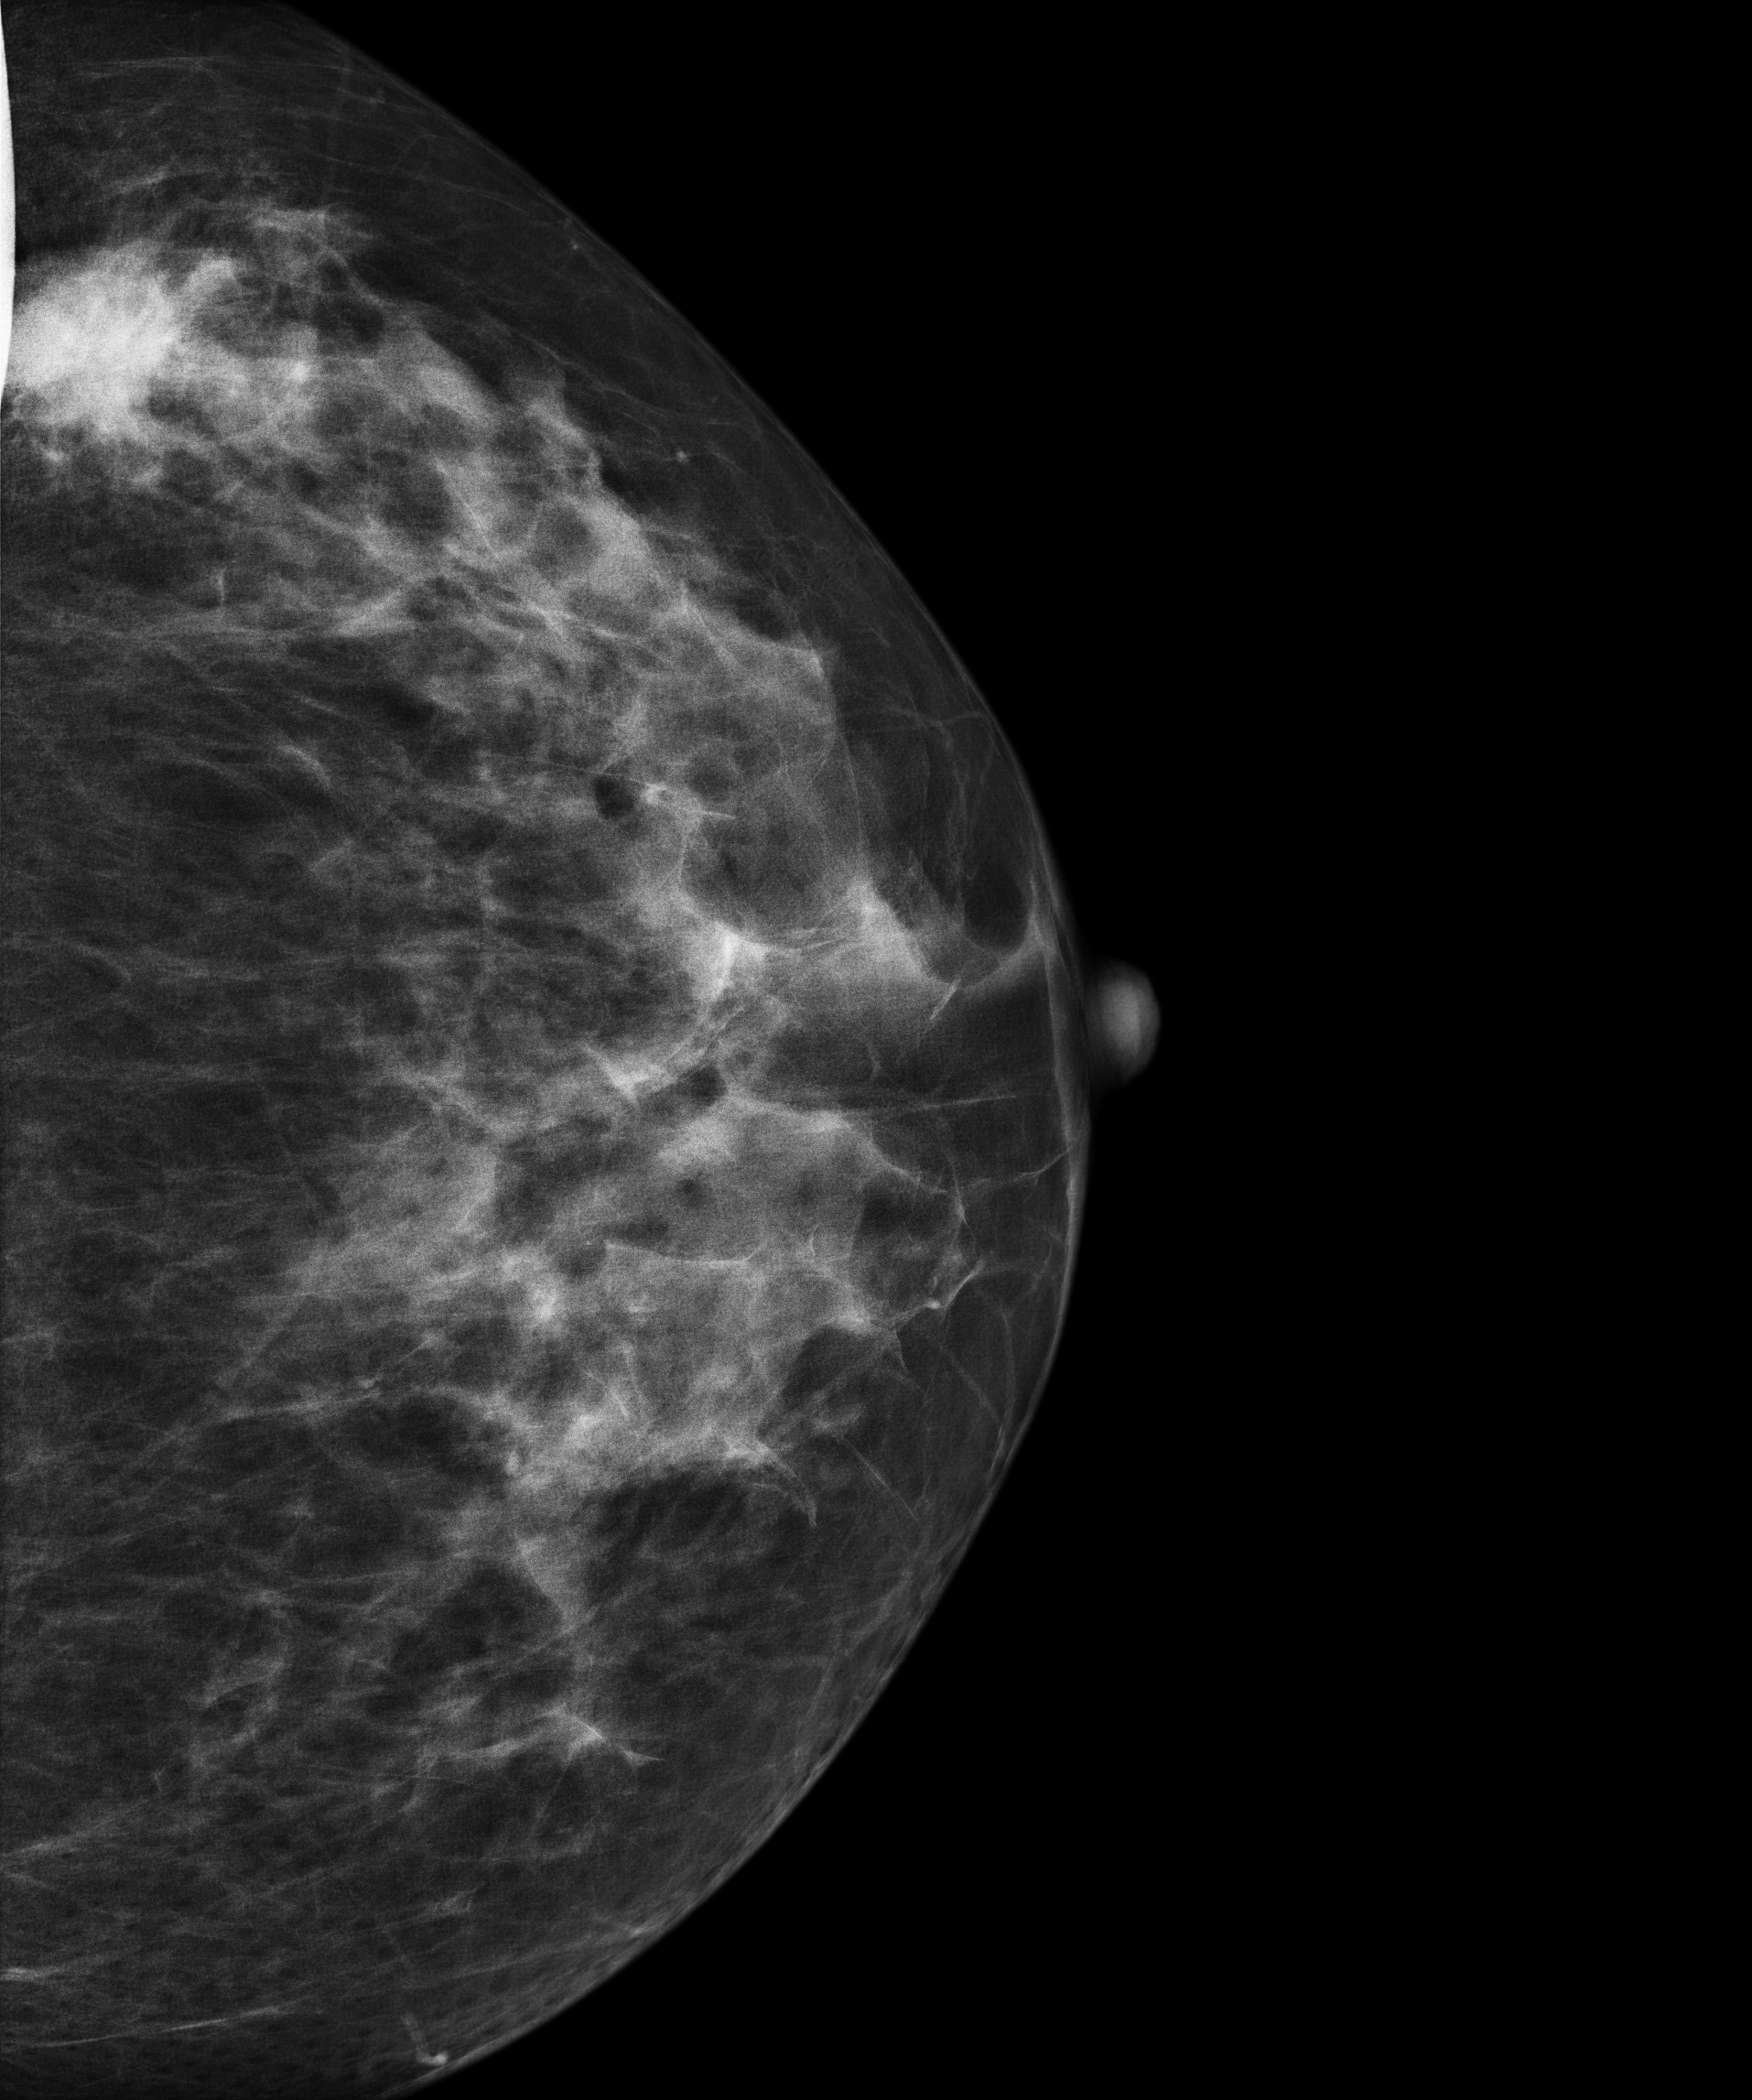
Left-breast mammogram, CC. 50-year-old patient.
This breast has a mass, pathology-confirmed malignant.